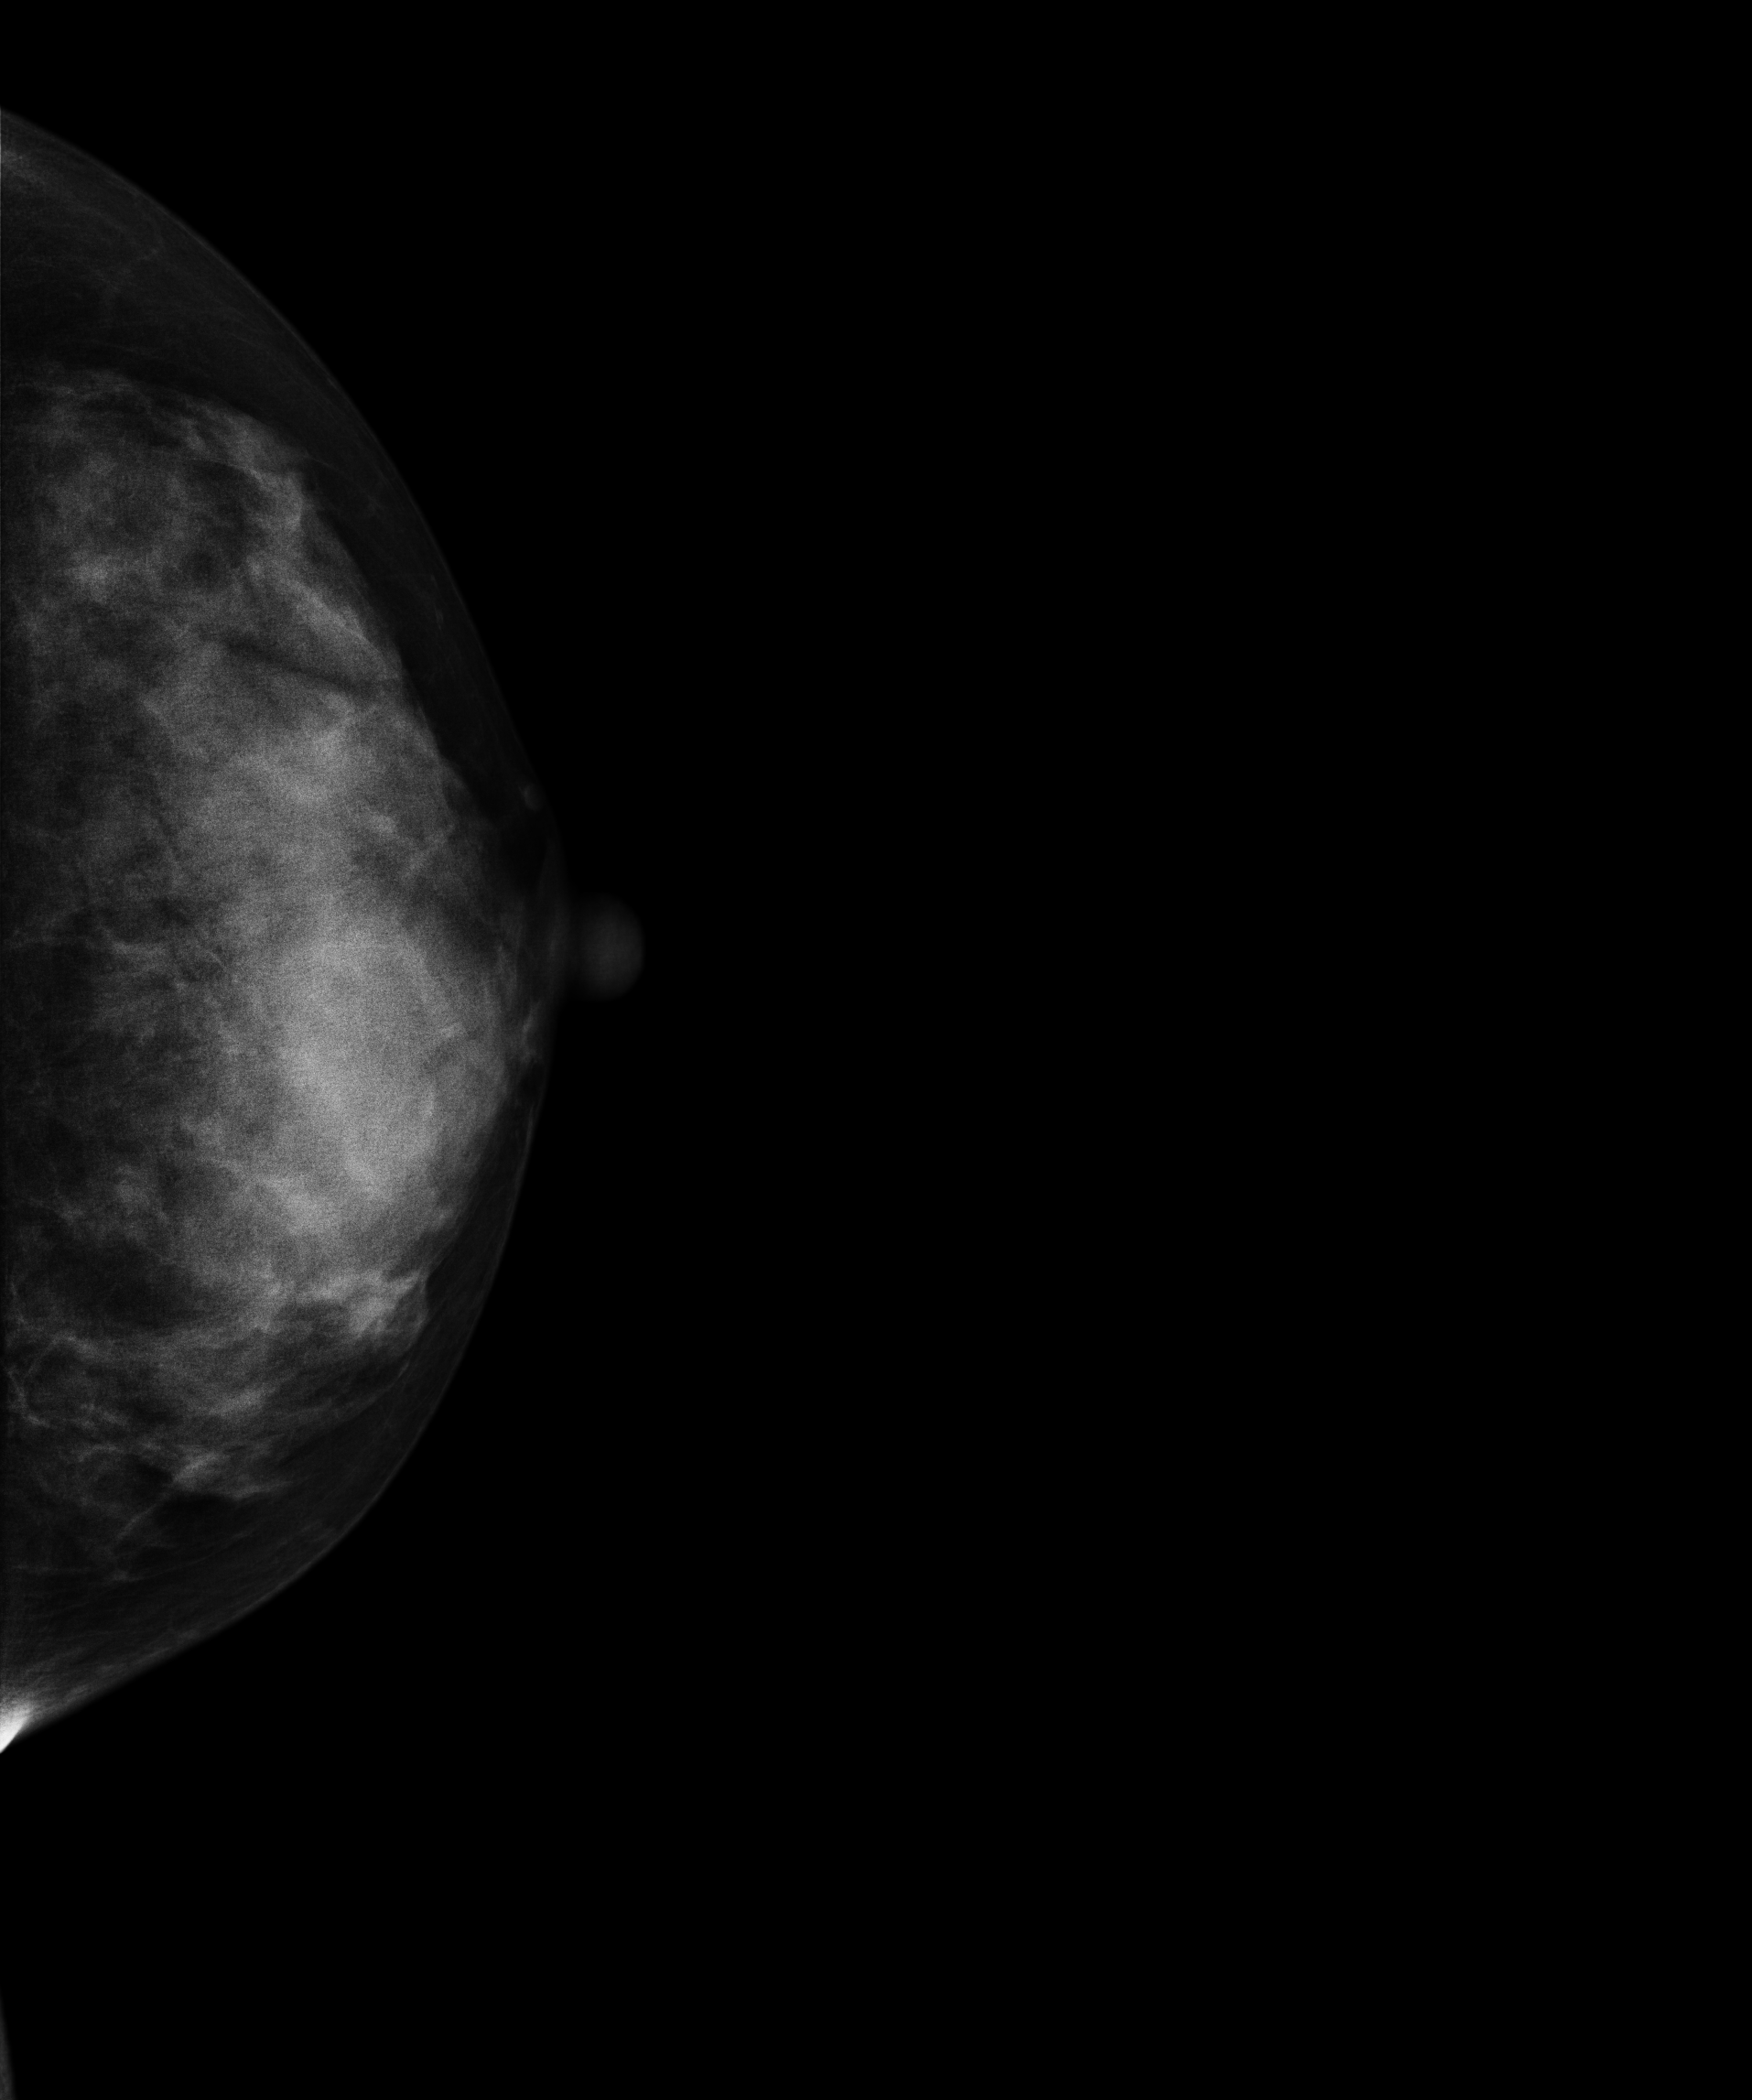
Digital mammography. Left breast, CC projection. 35 y/o patient.
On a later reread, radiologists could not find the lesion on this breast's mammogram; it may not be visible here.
This breast has a mass, biopsy-confirmed benign.